Mammogram, right breast, CC view. Patient age 51.
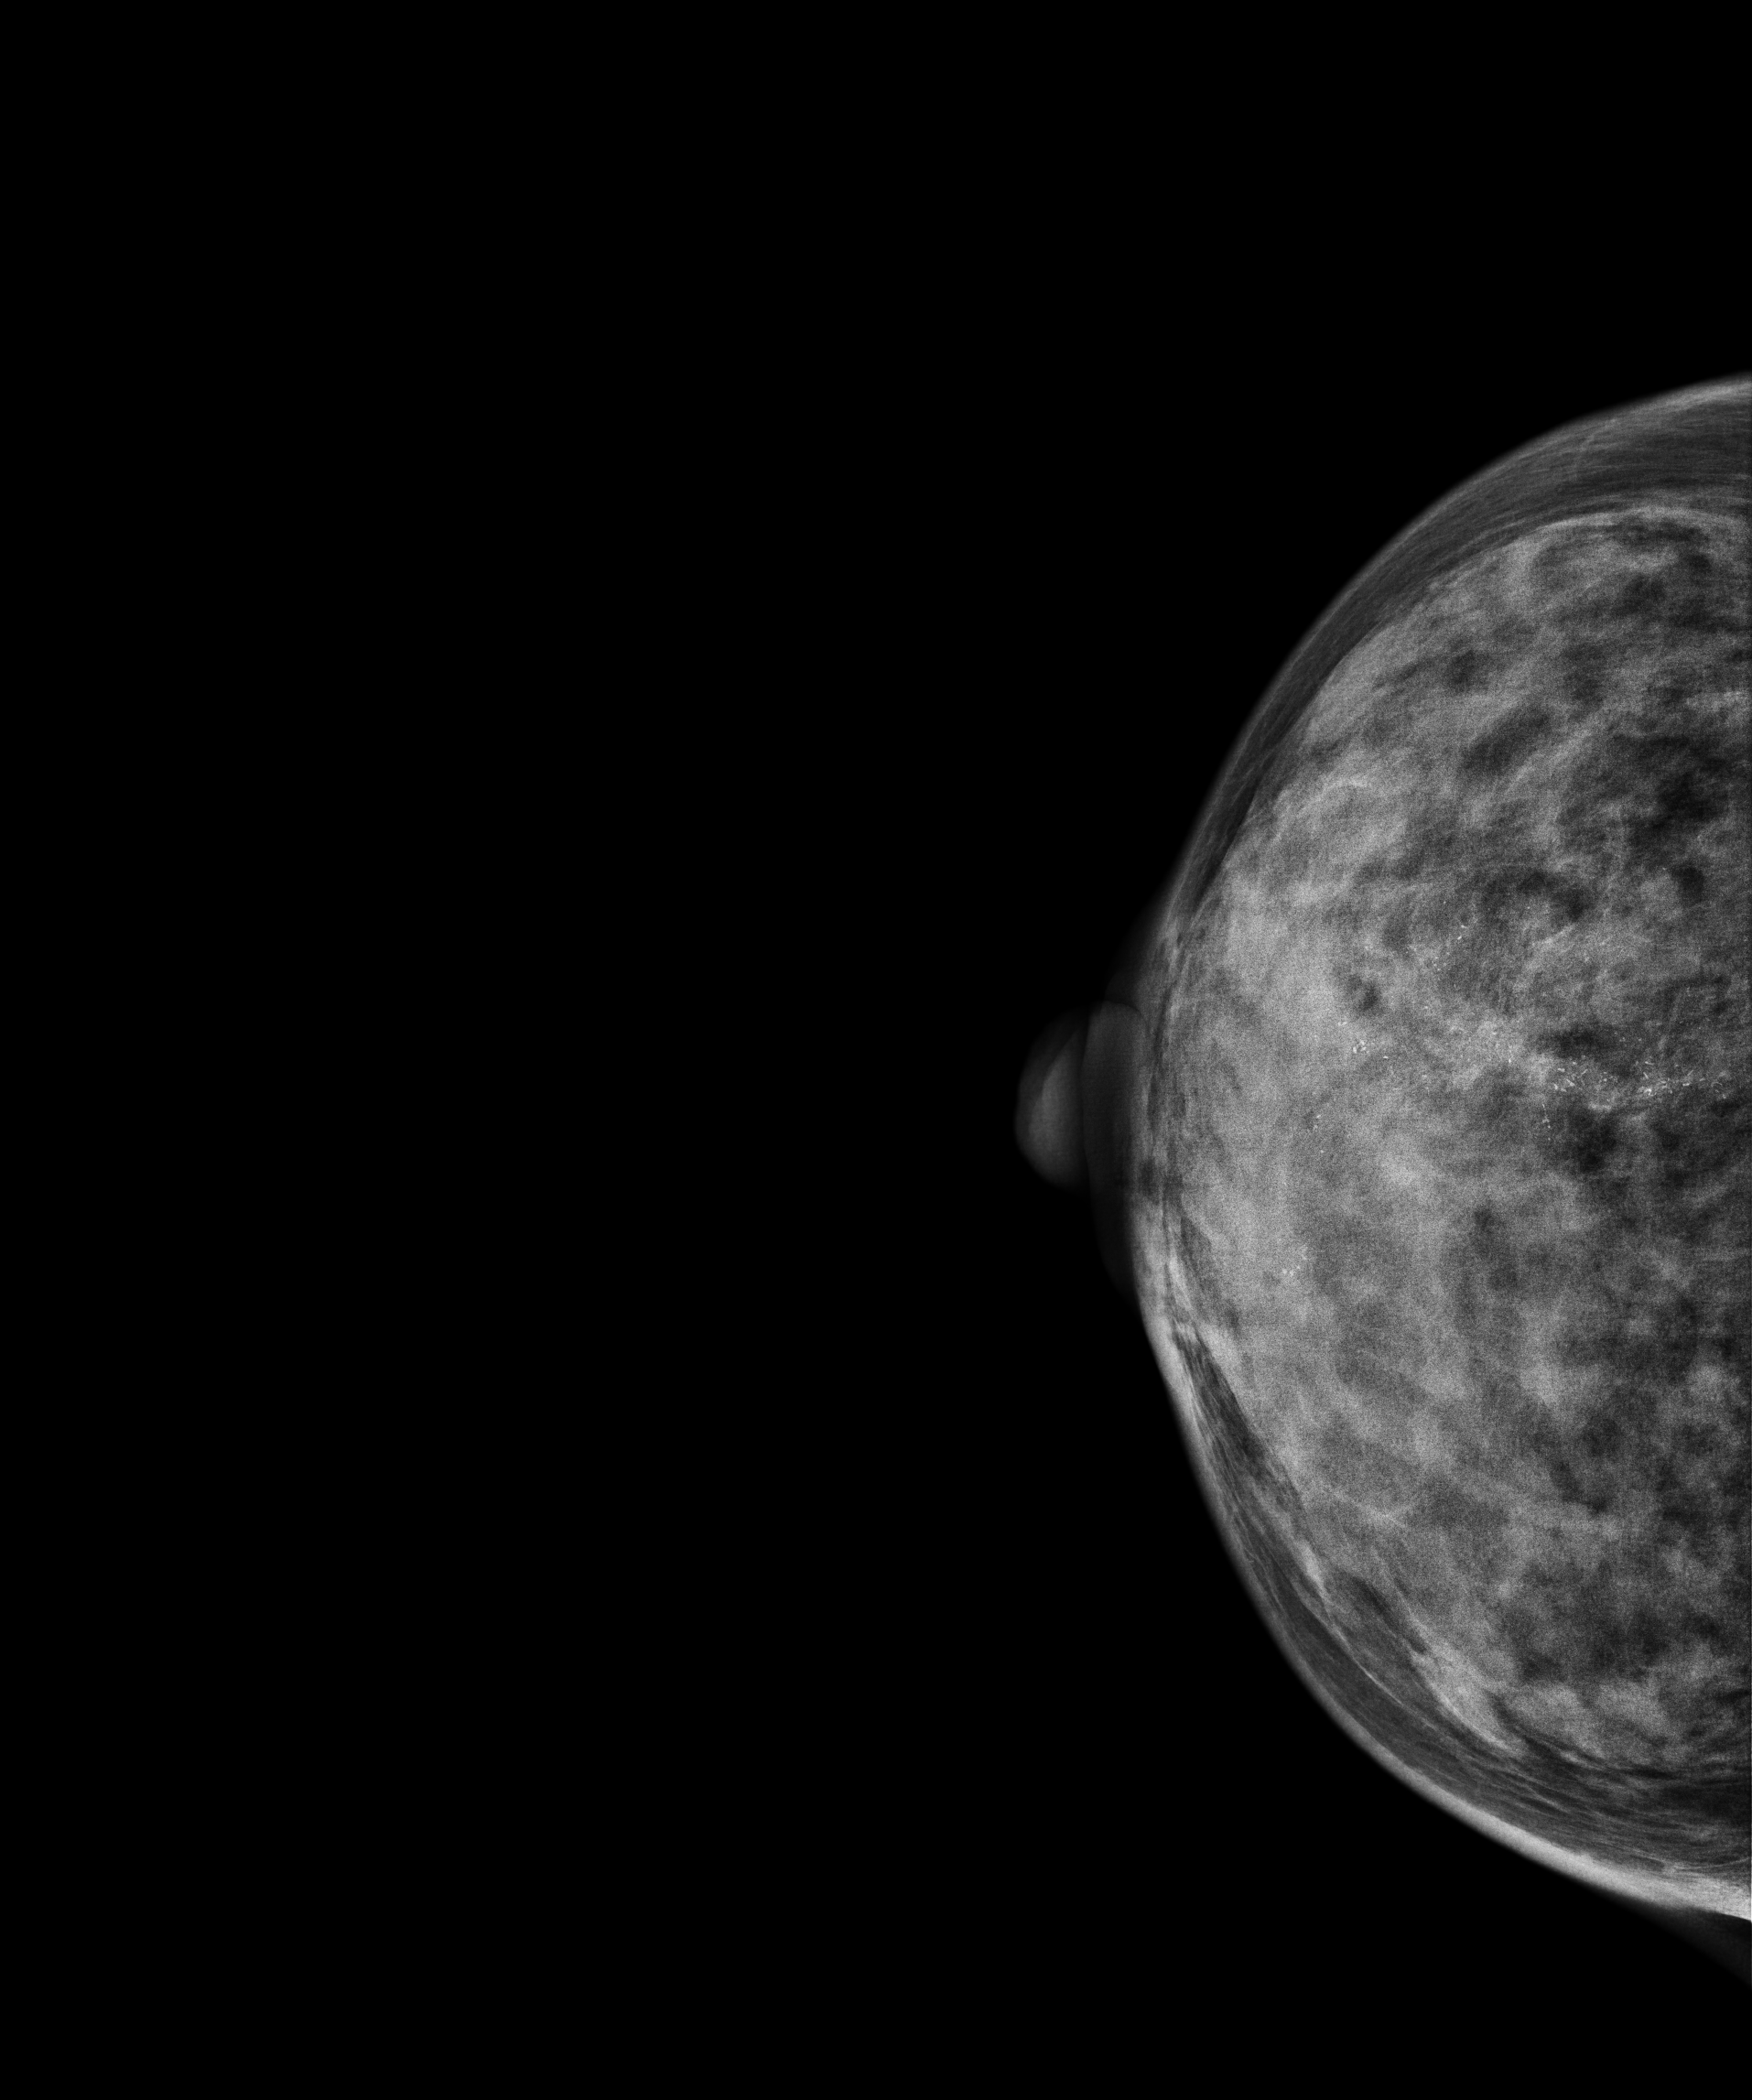
This breast has calcifications, biopsy-proven malignant.